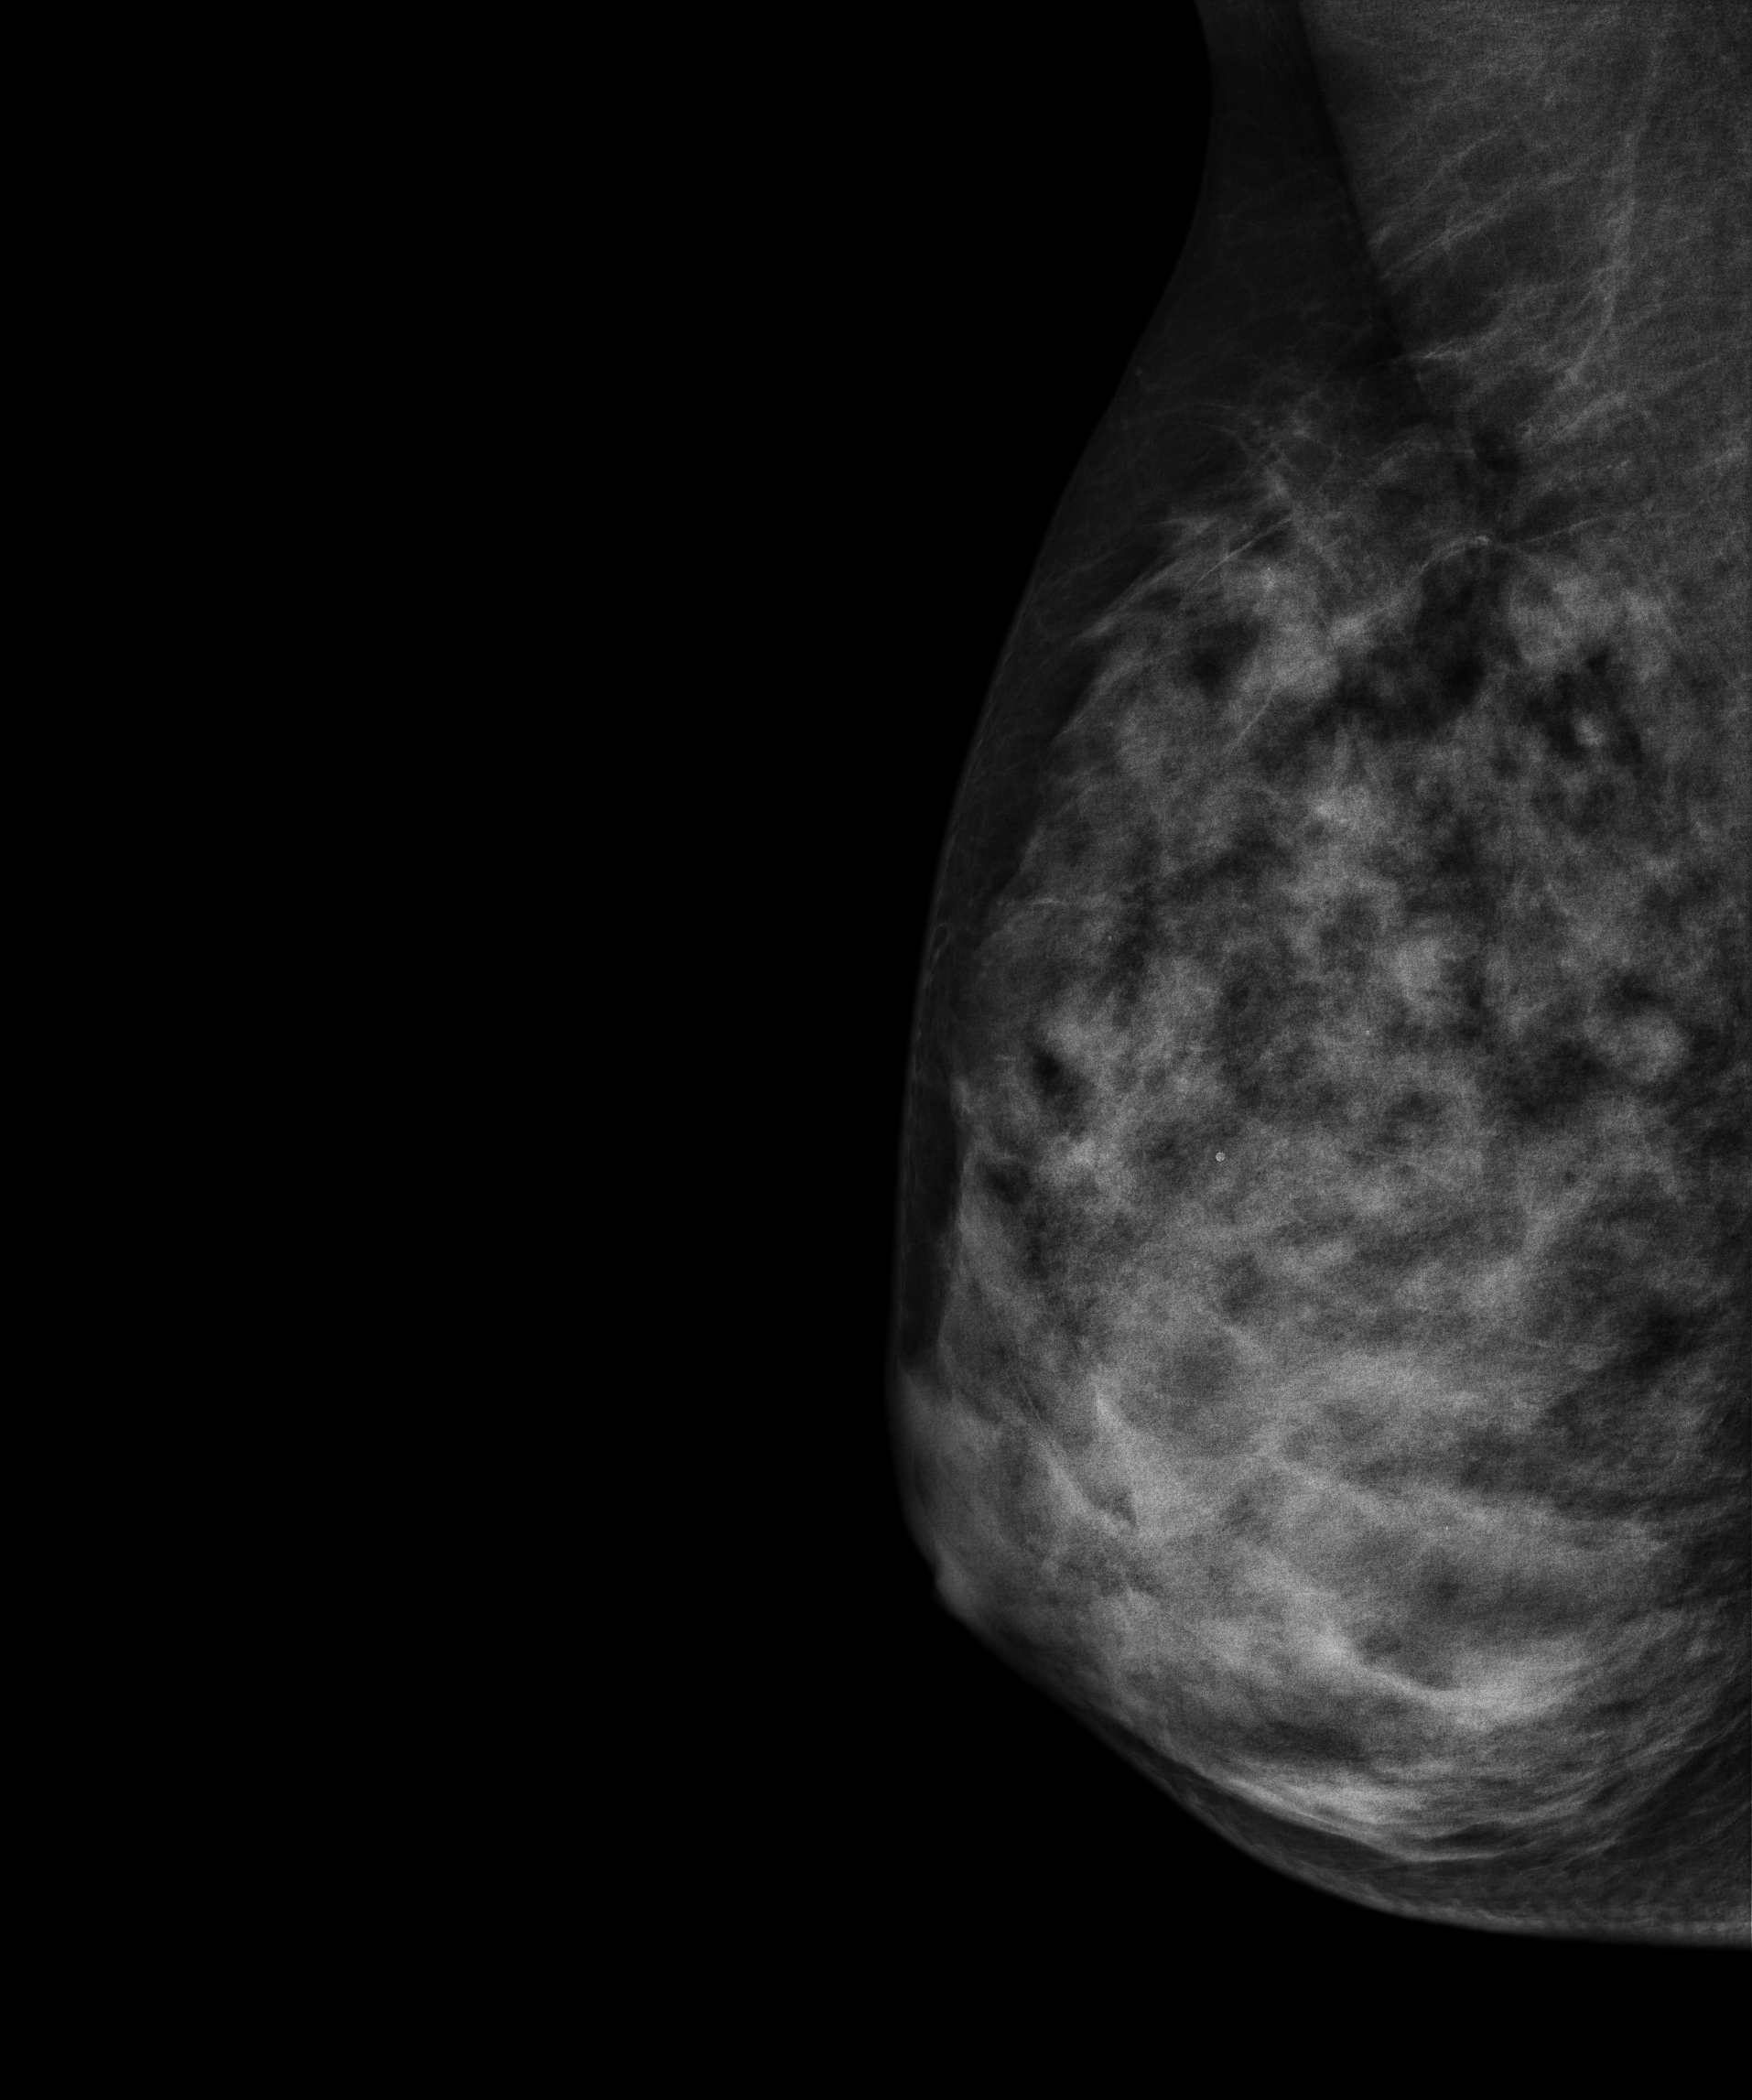
Right-breast mammogram, MLO. 40 y/o patient.
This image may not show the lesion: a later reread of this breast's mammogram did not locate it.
This breast has calcifications, pathology-confirmed malignant. Molecular subtype: triple-negative.